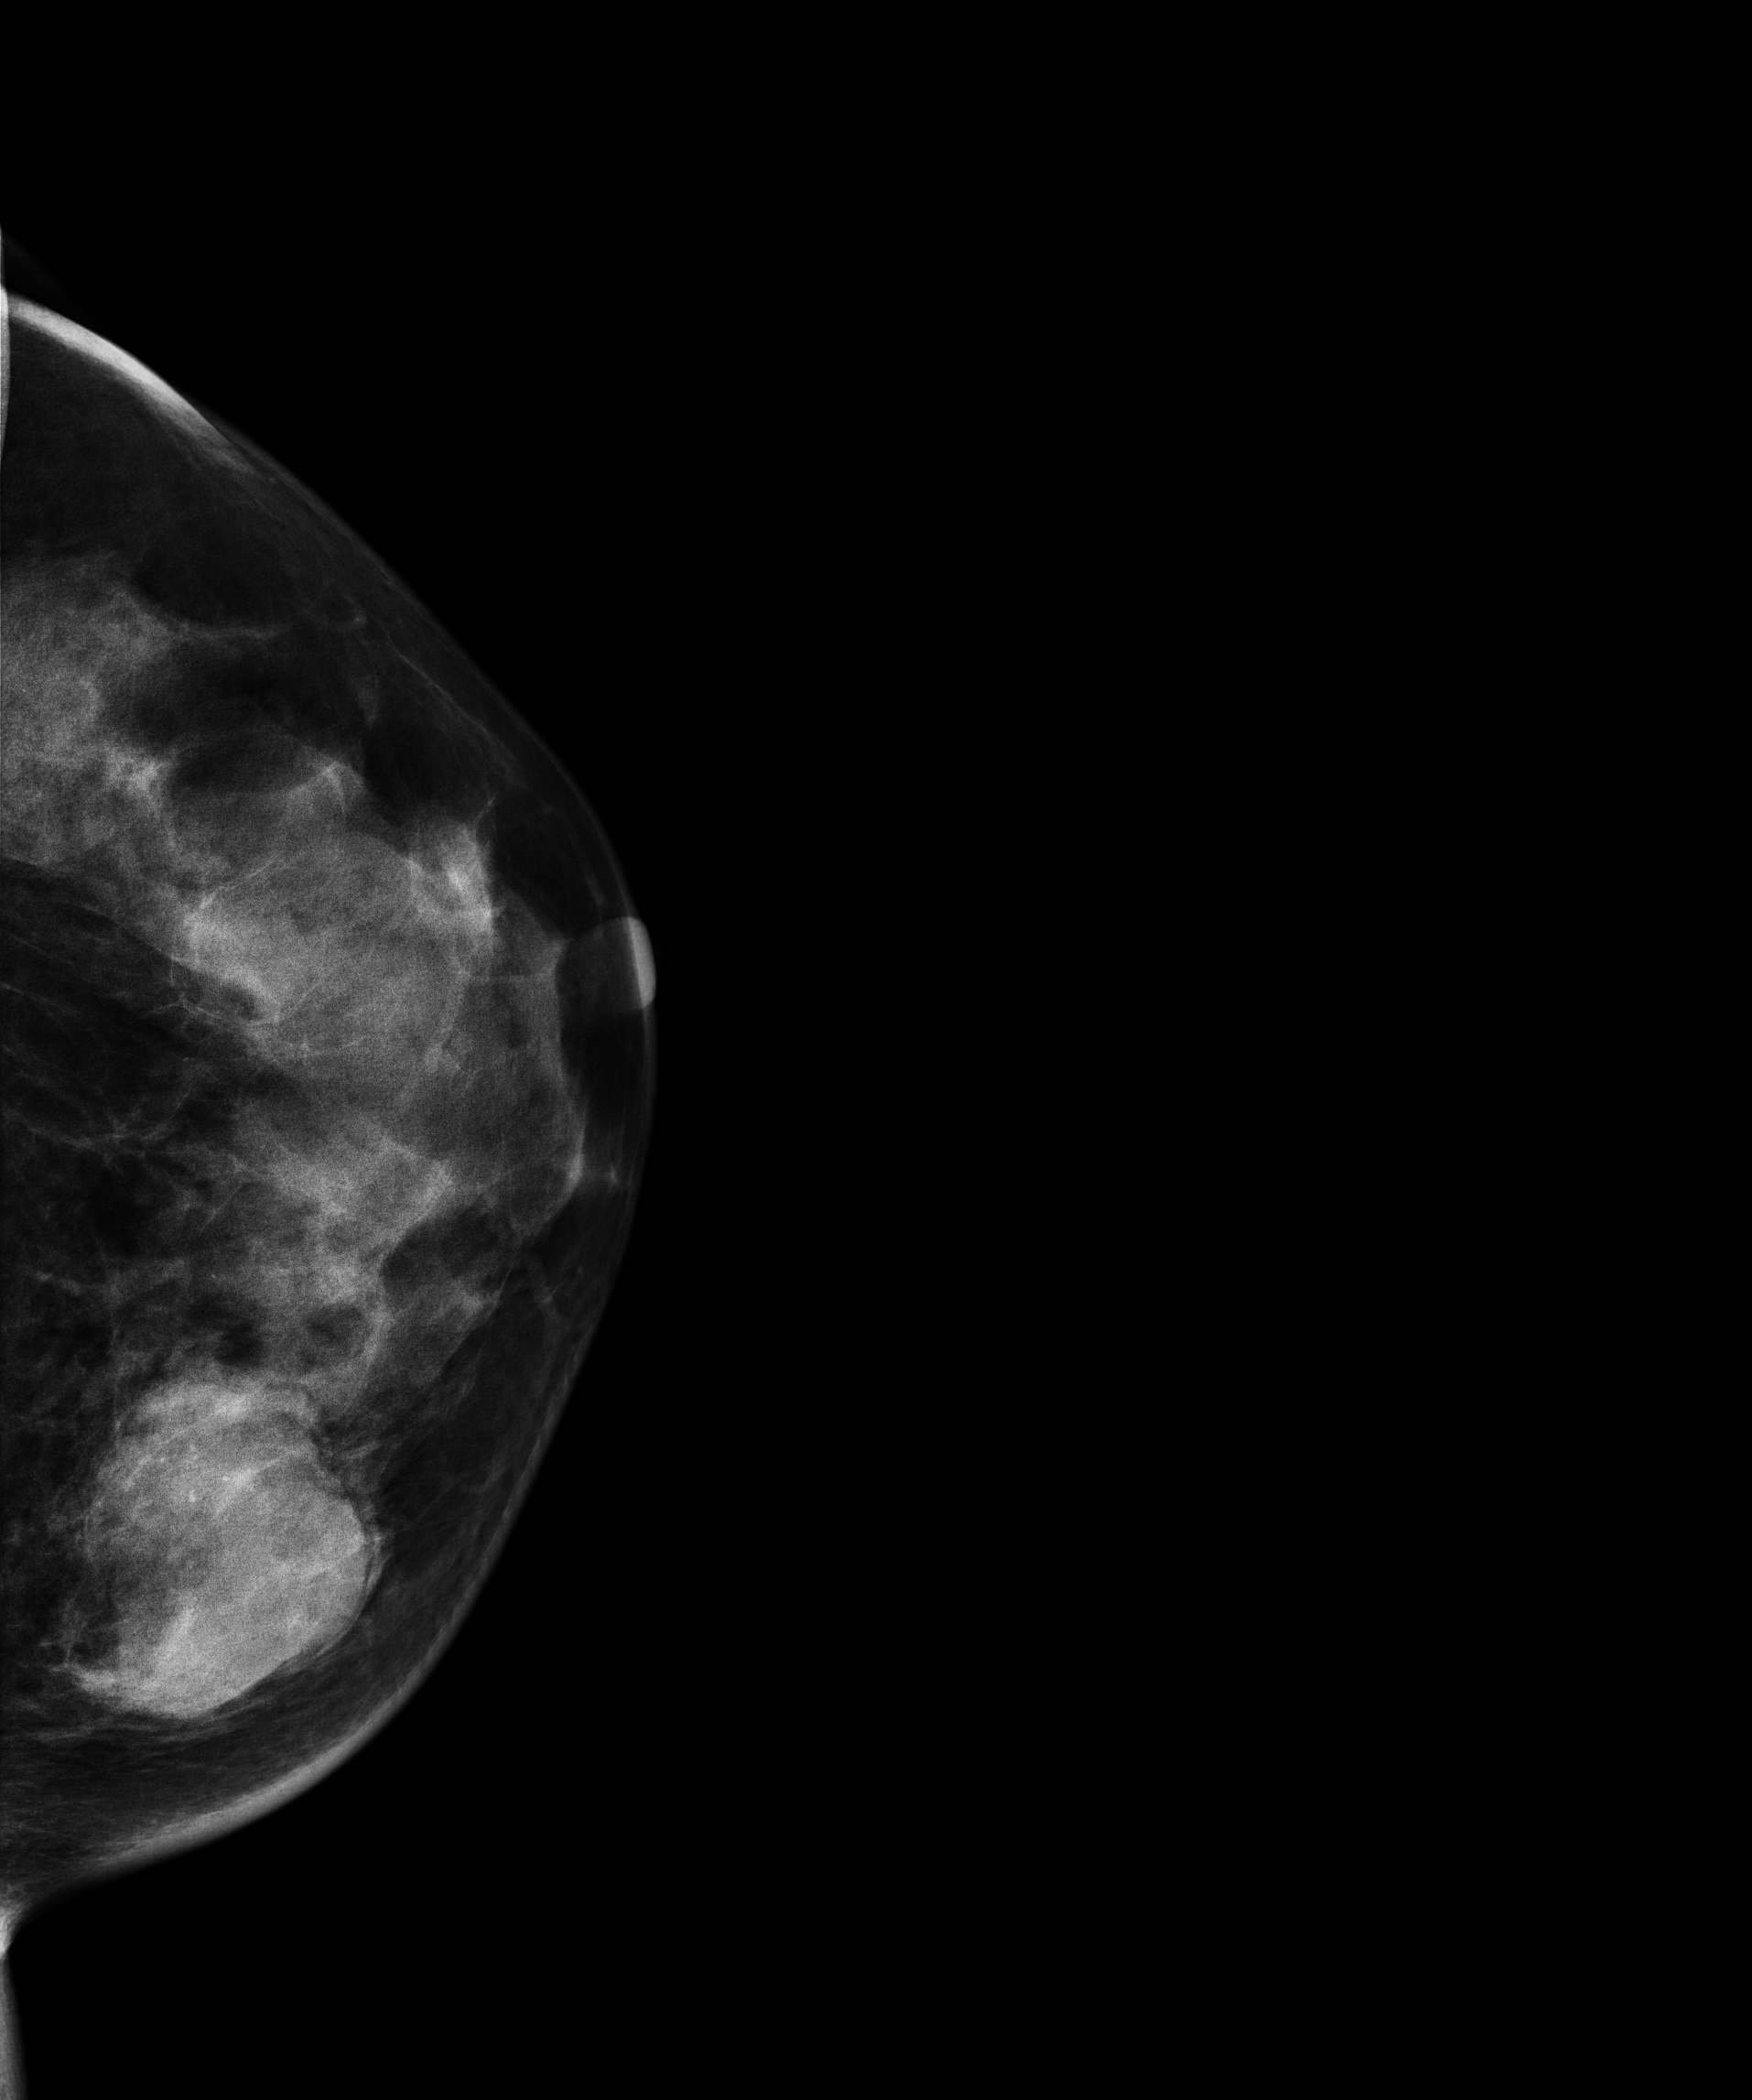
Left-breast mammogram, cranio-caudal. Patient age 52.
This breast has a mass and calcifications, histologically confirmed benign.